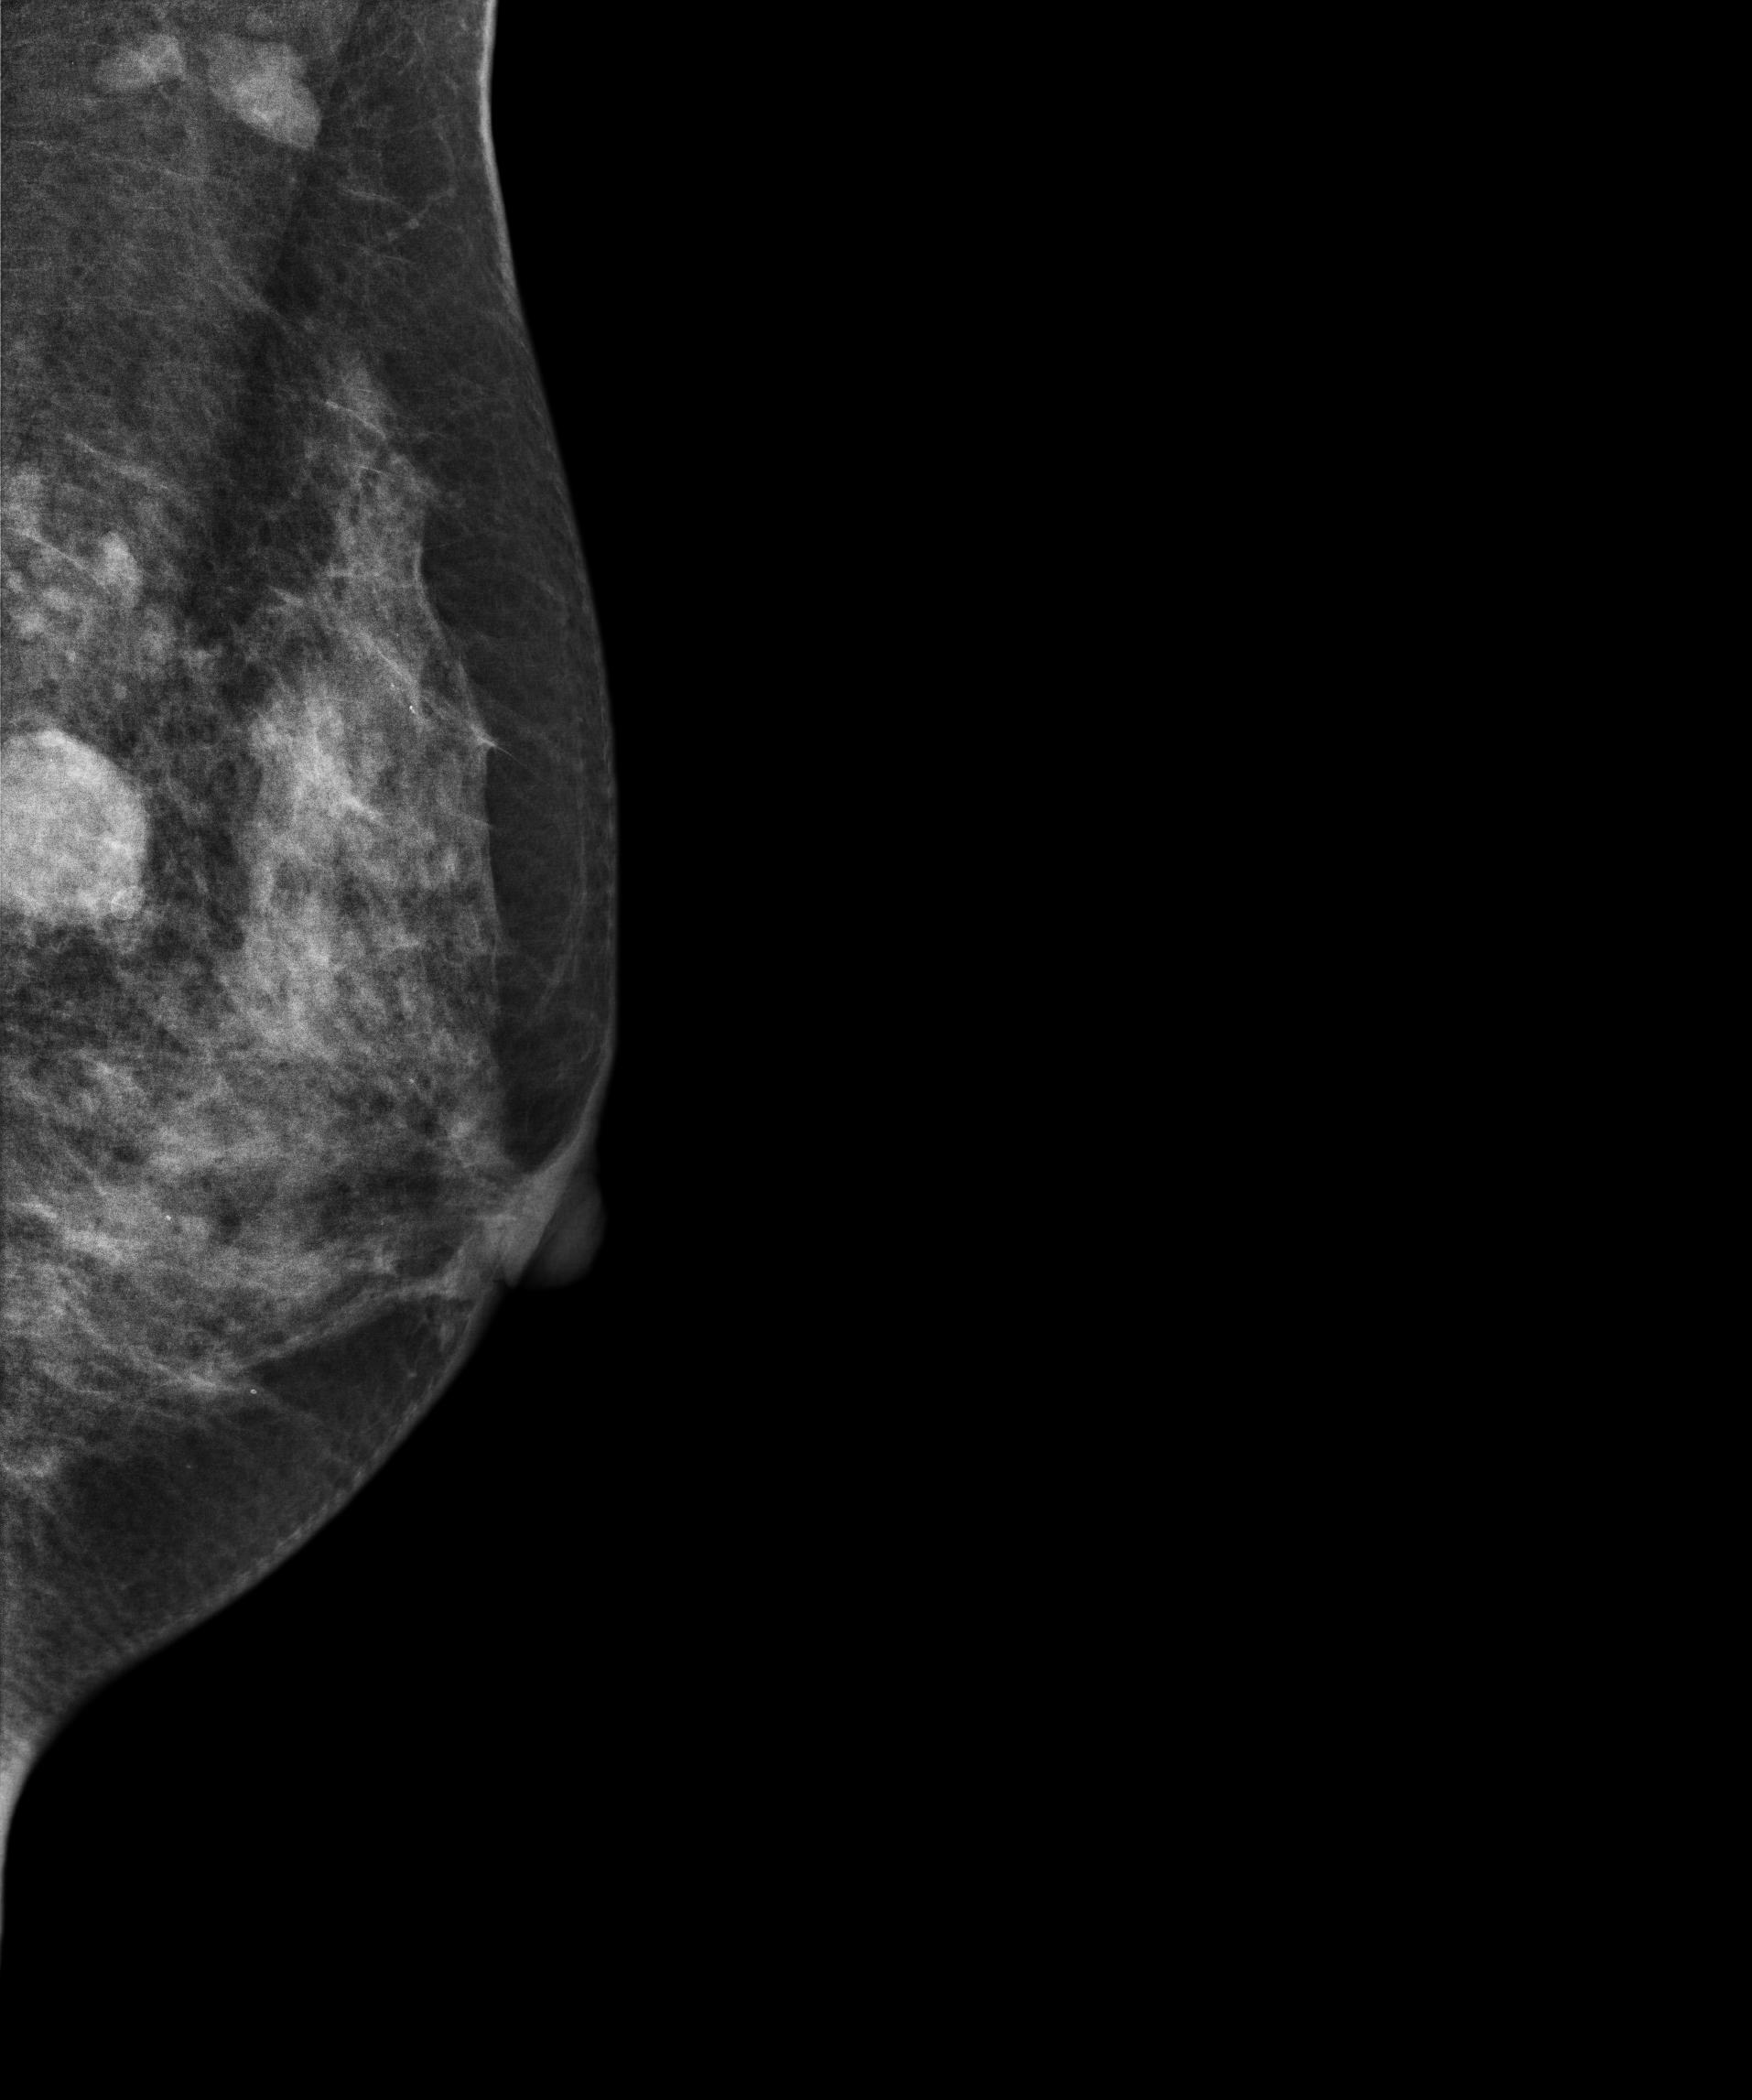
Left-breast mammogram, medio-lateral oblique. Patient age 31.
This breast has a mass, pathology-confirmed benign.